Digital mammography. Right breast, cranio-caudal projection. 45 y/o patient.
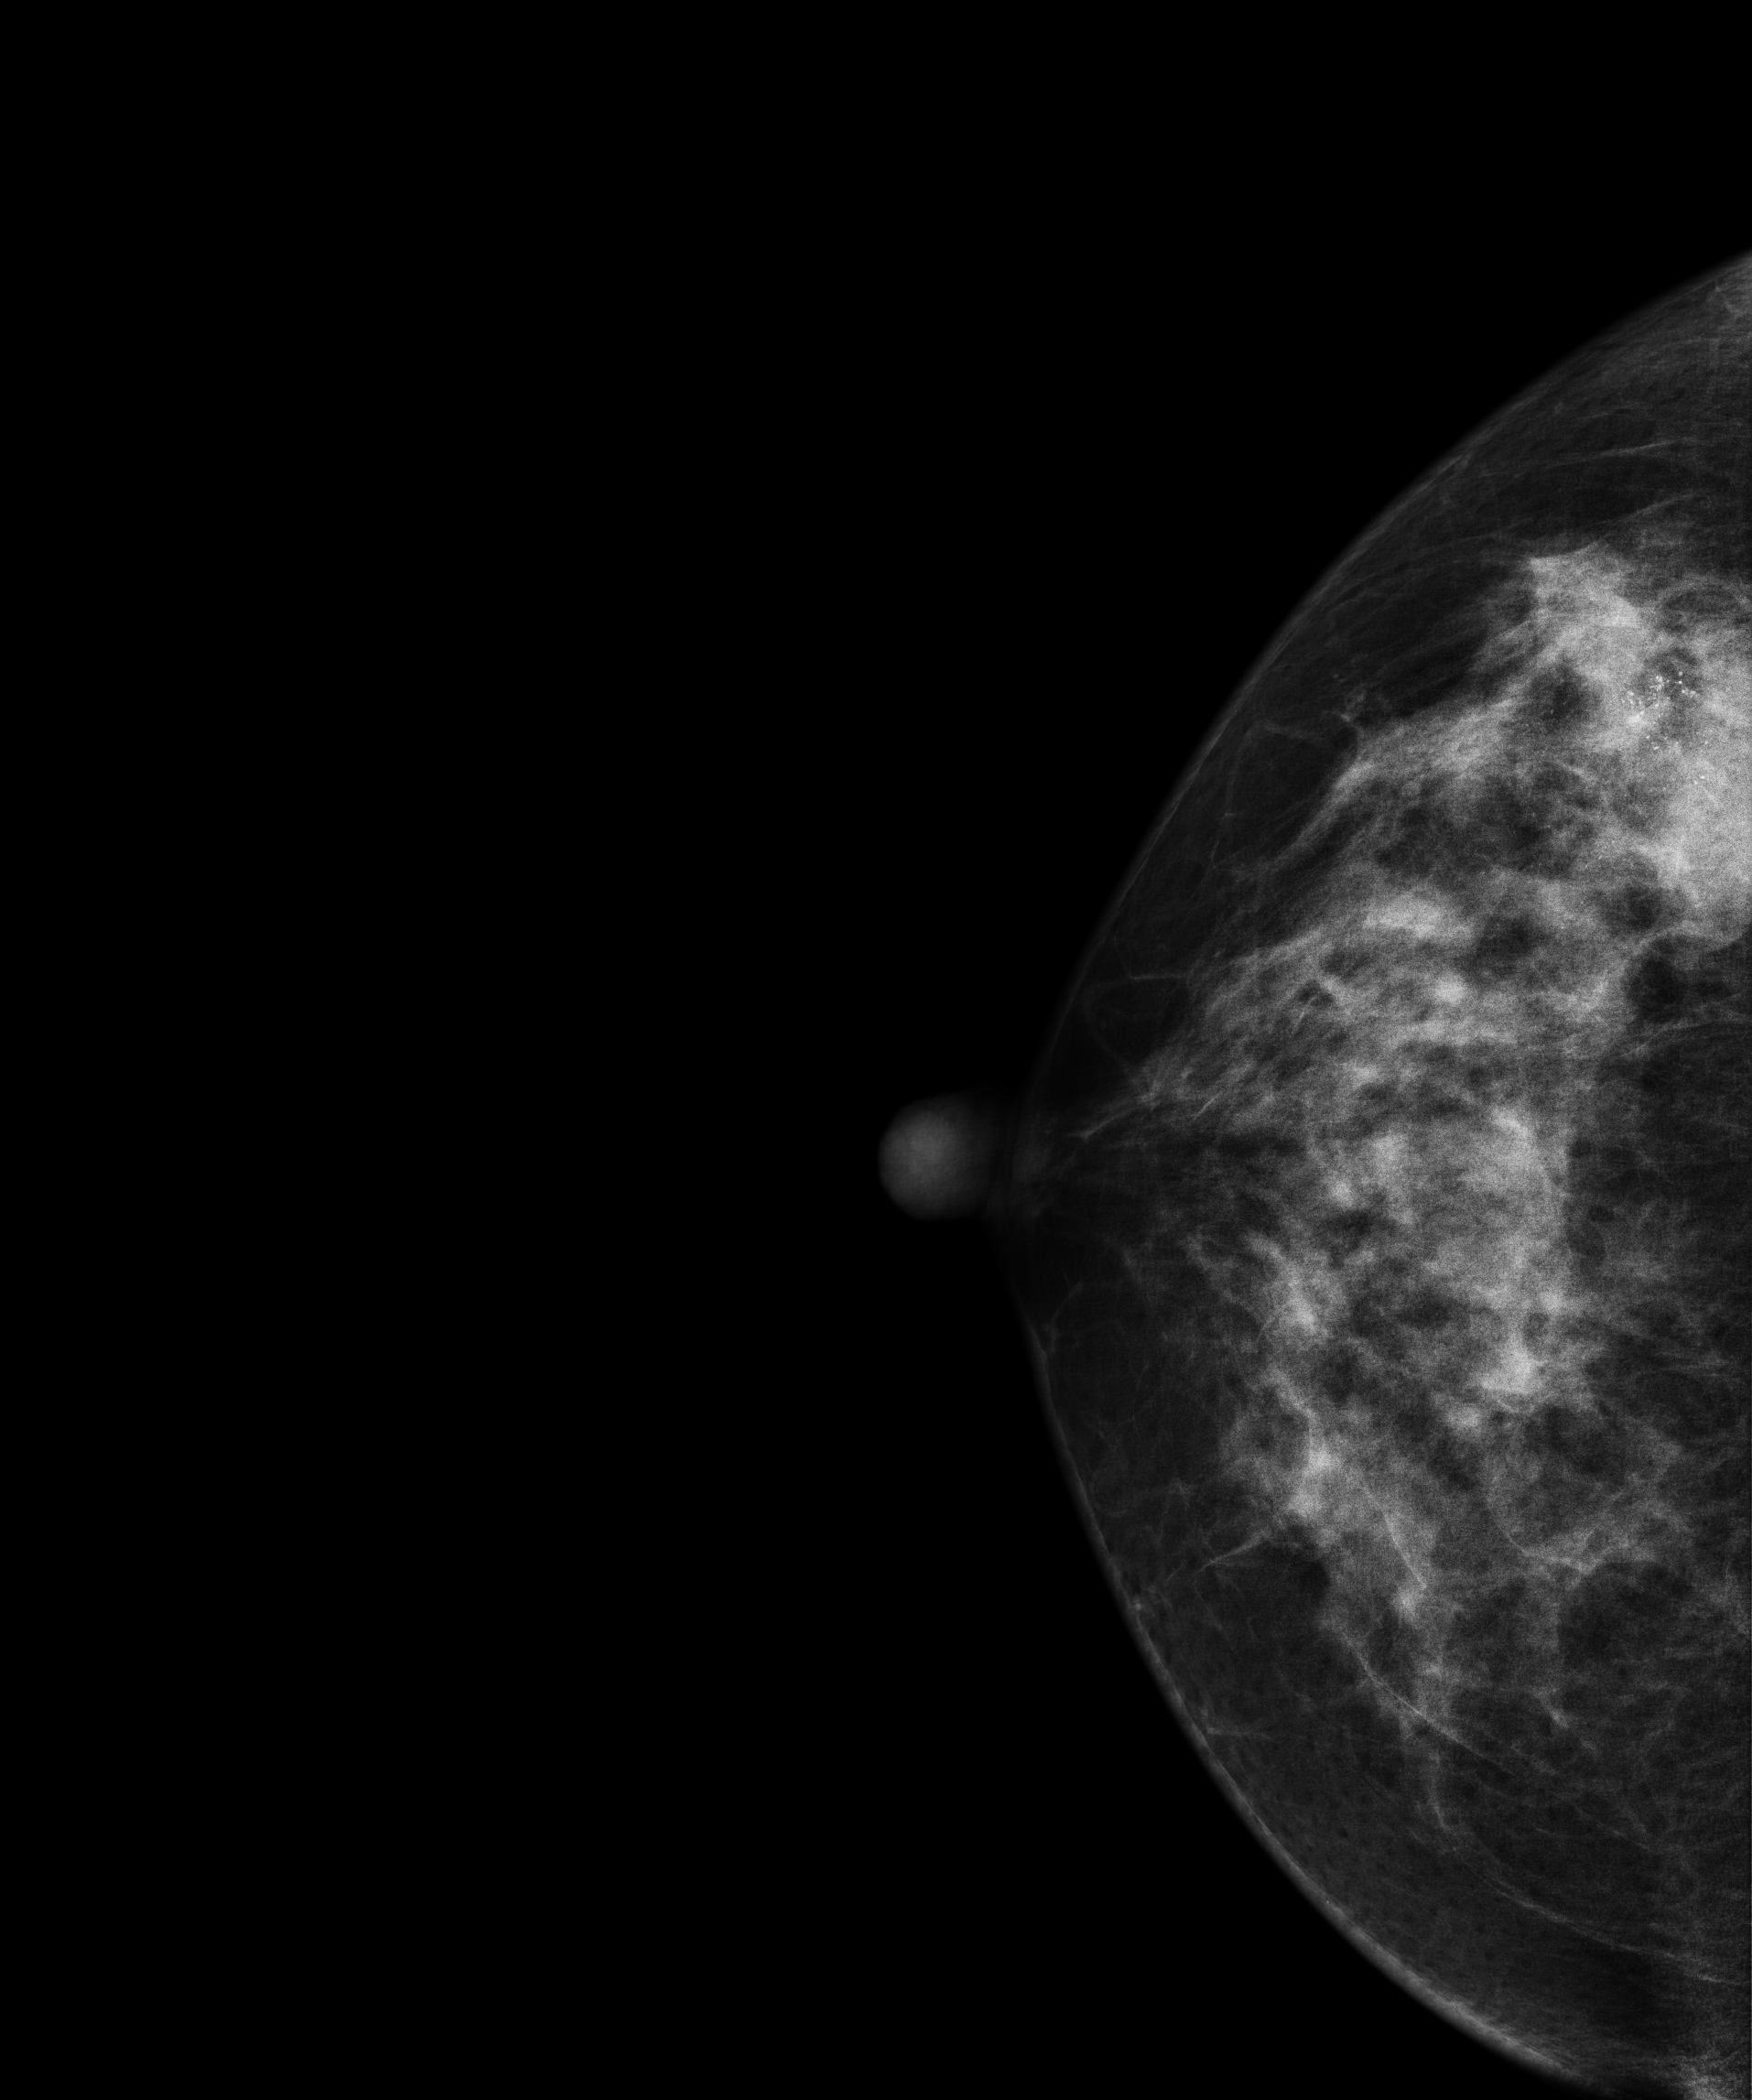
This breast has a mass and calcifications, biopsy-proven malignant. Molecular subtype: luminal B.